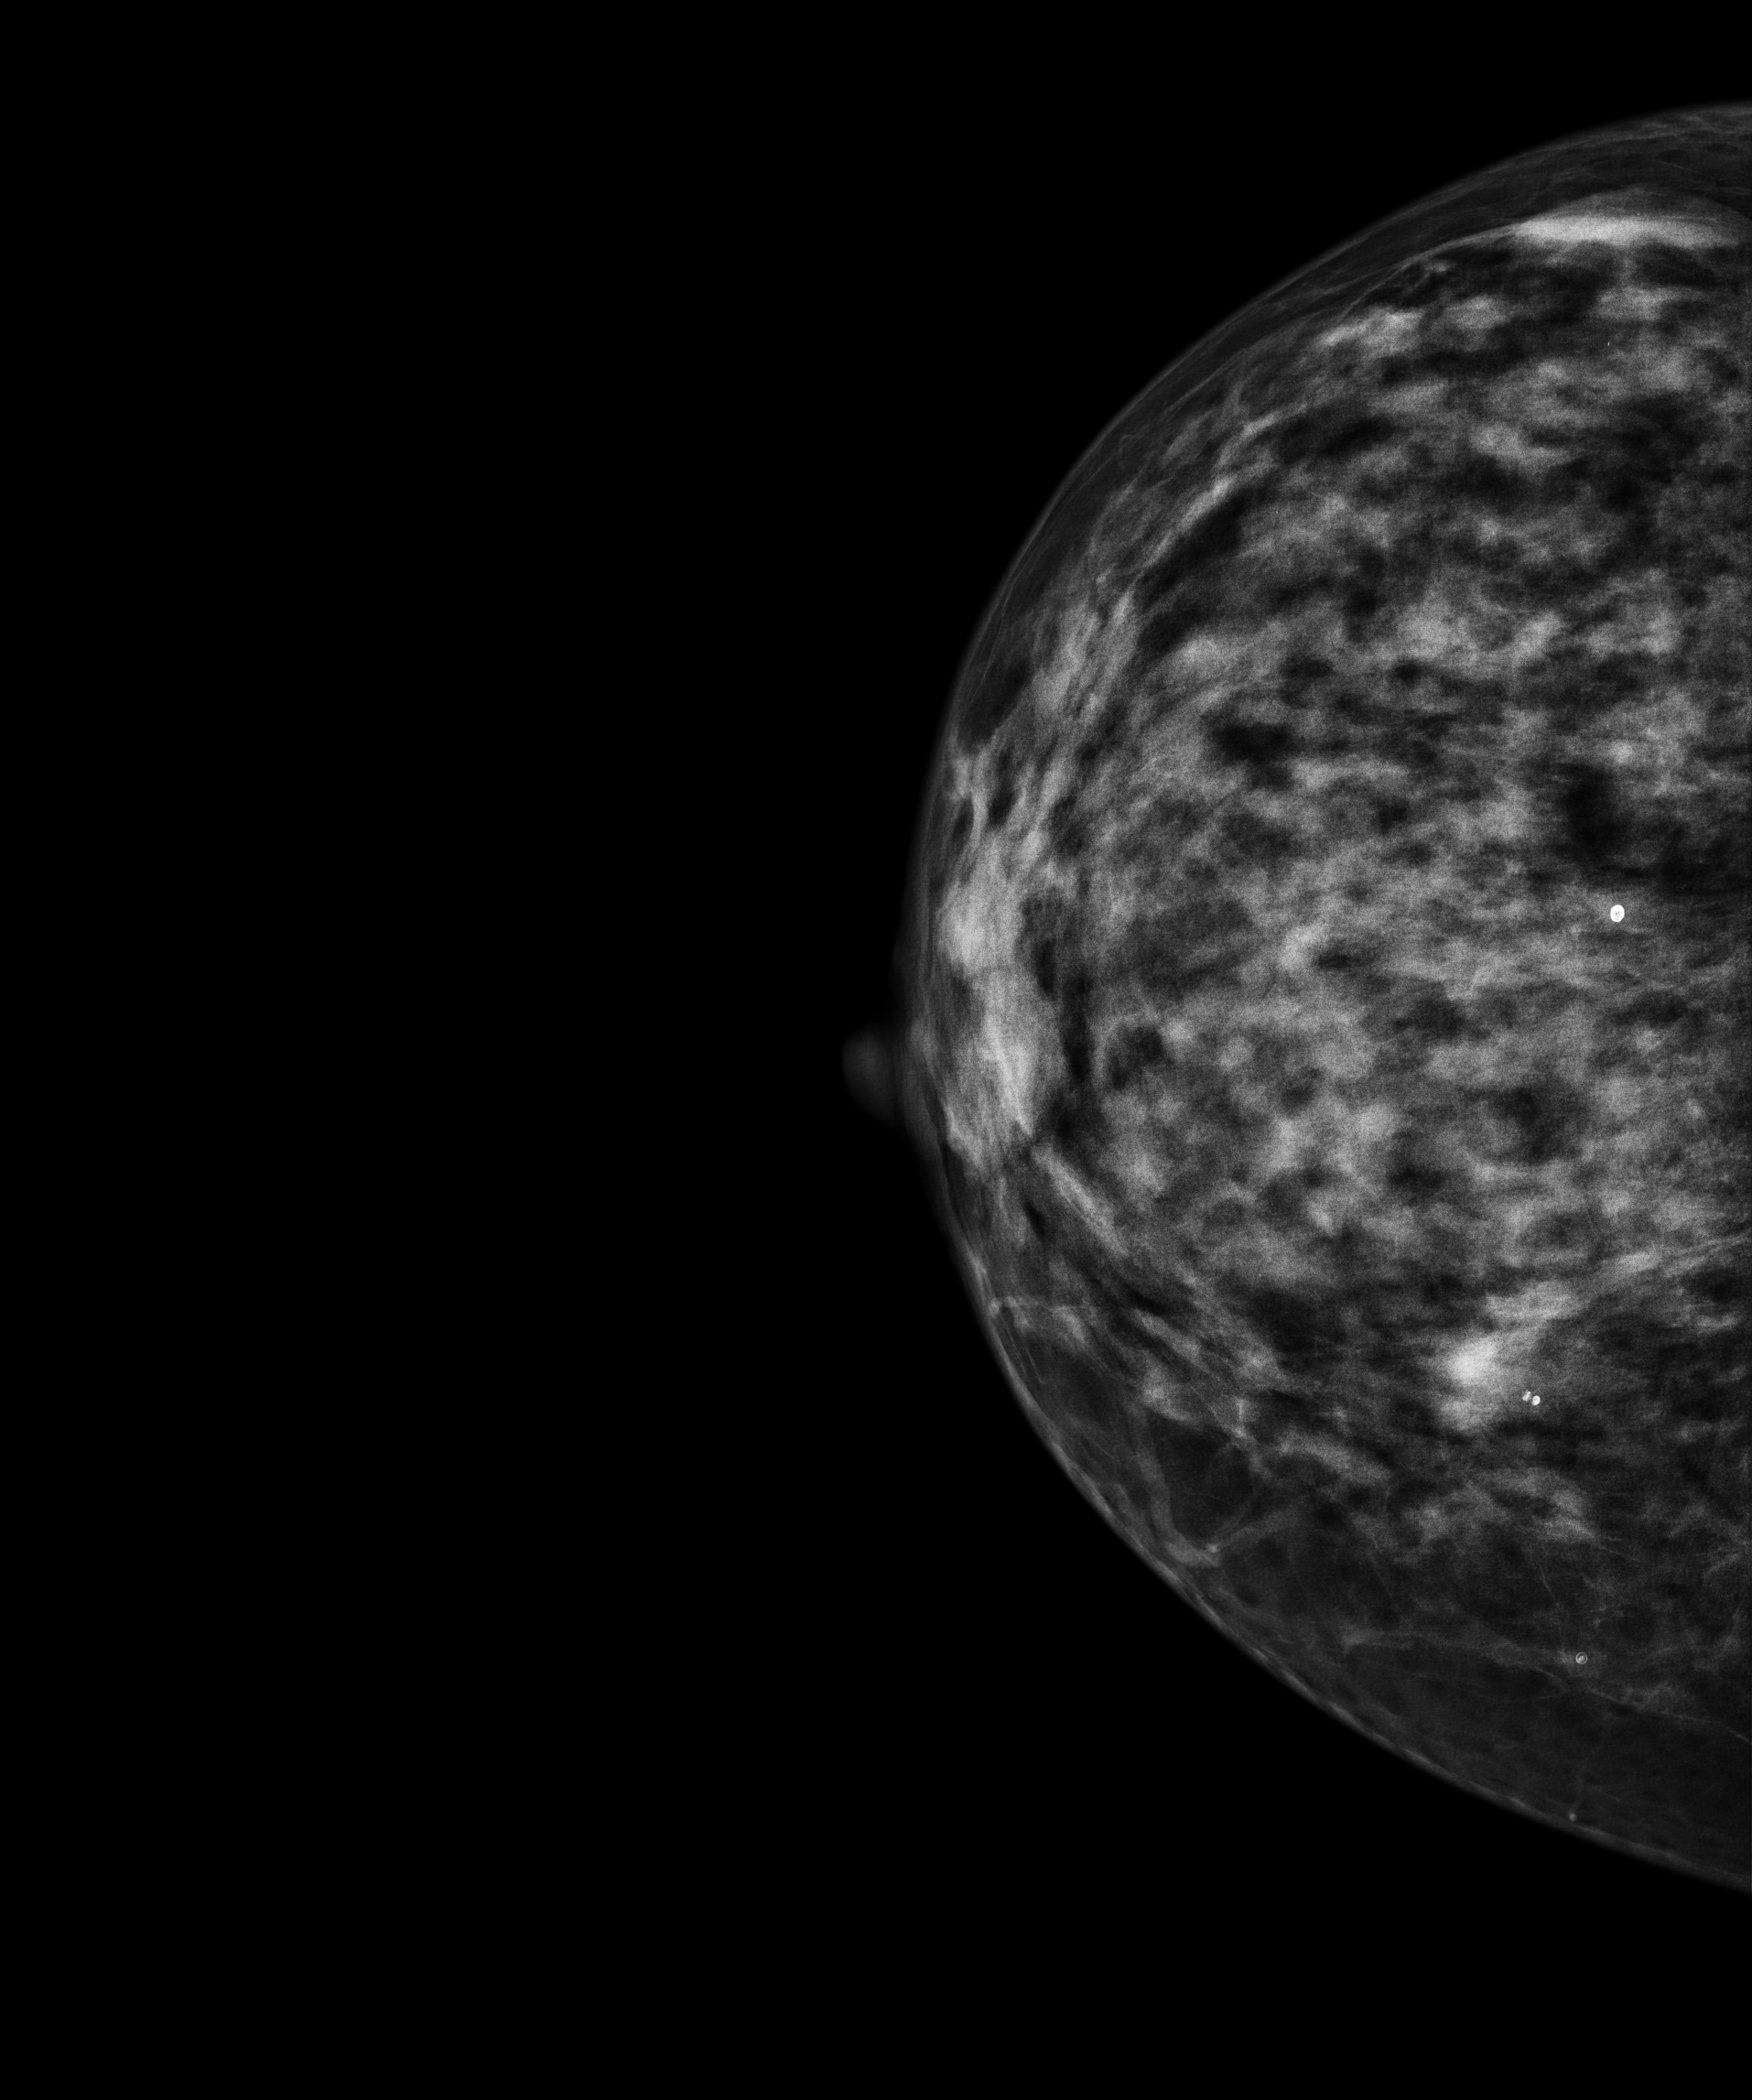
Right-breast mammogram, CC. 49-year-old patient.
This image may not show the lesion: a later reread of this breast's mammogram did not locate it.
This breast has calcifications, histologically confirmed benign.